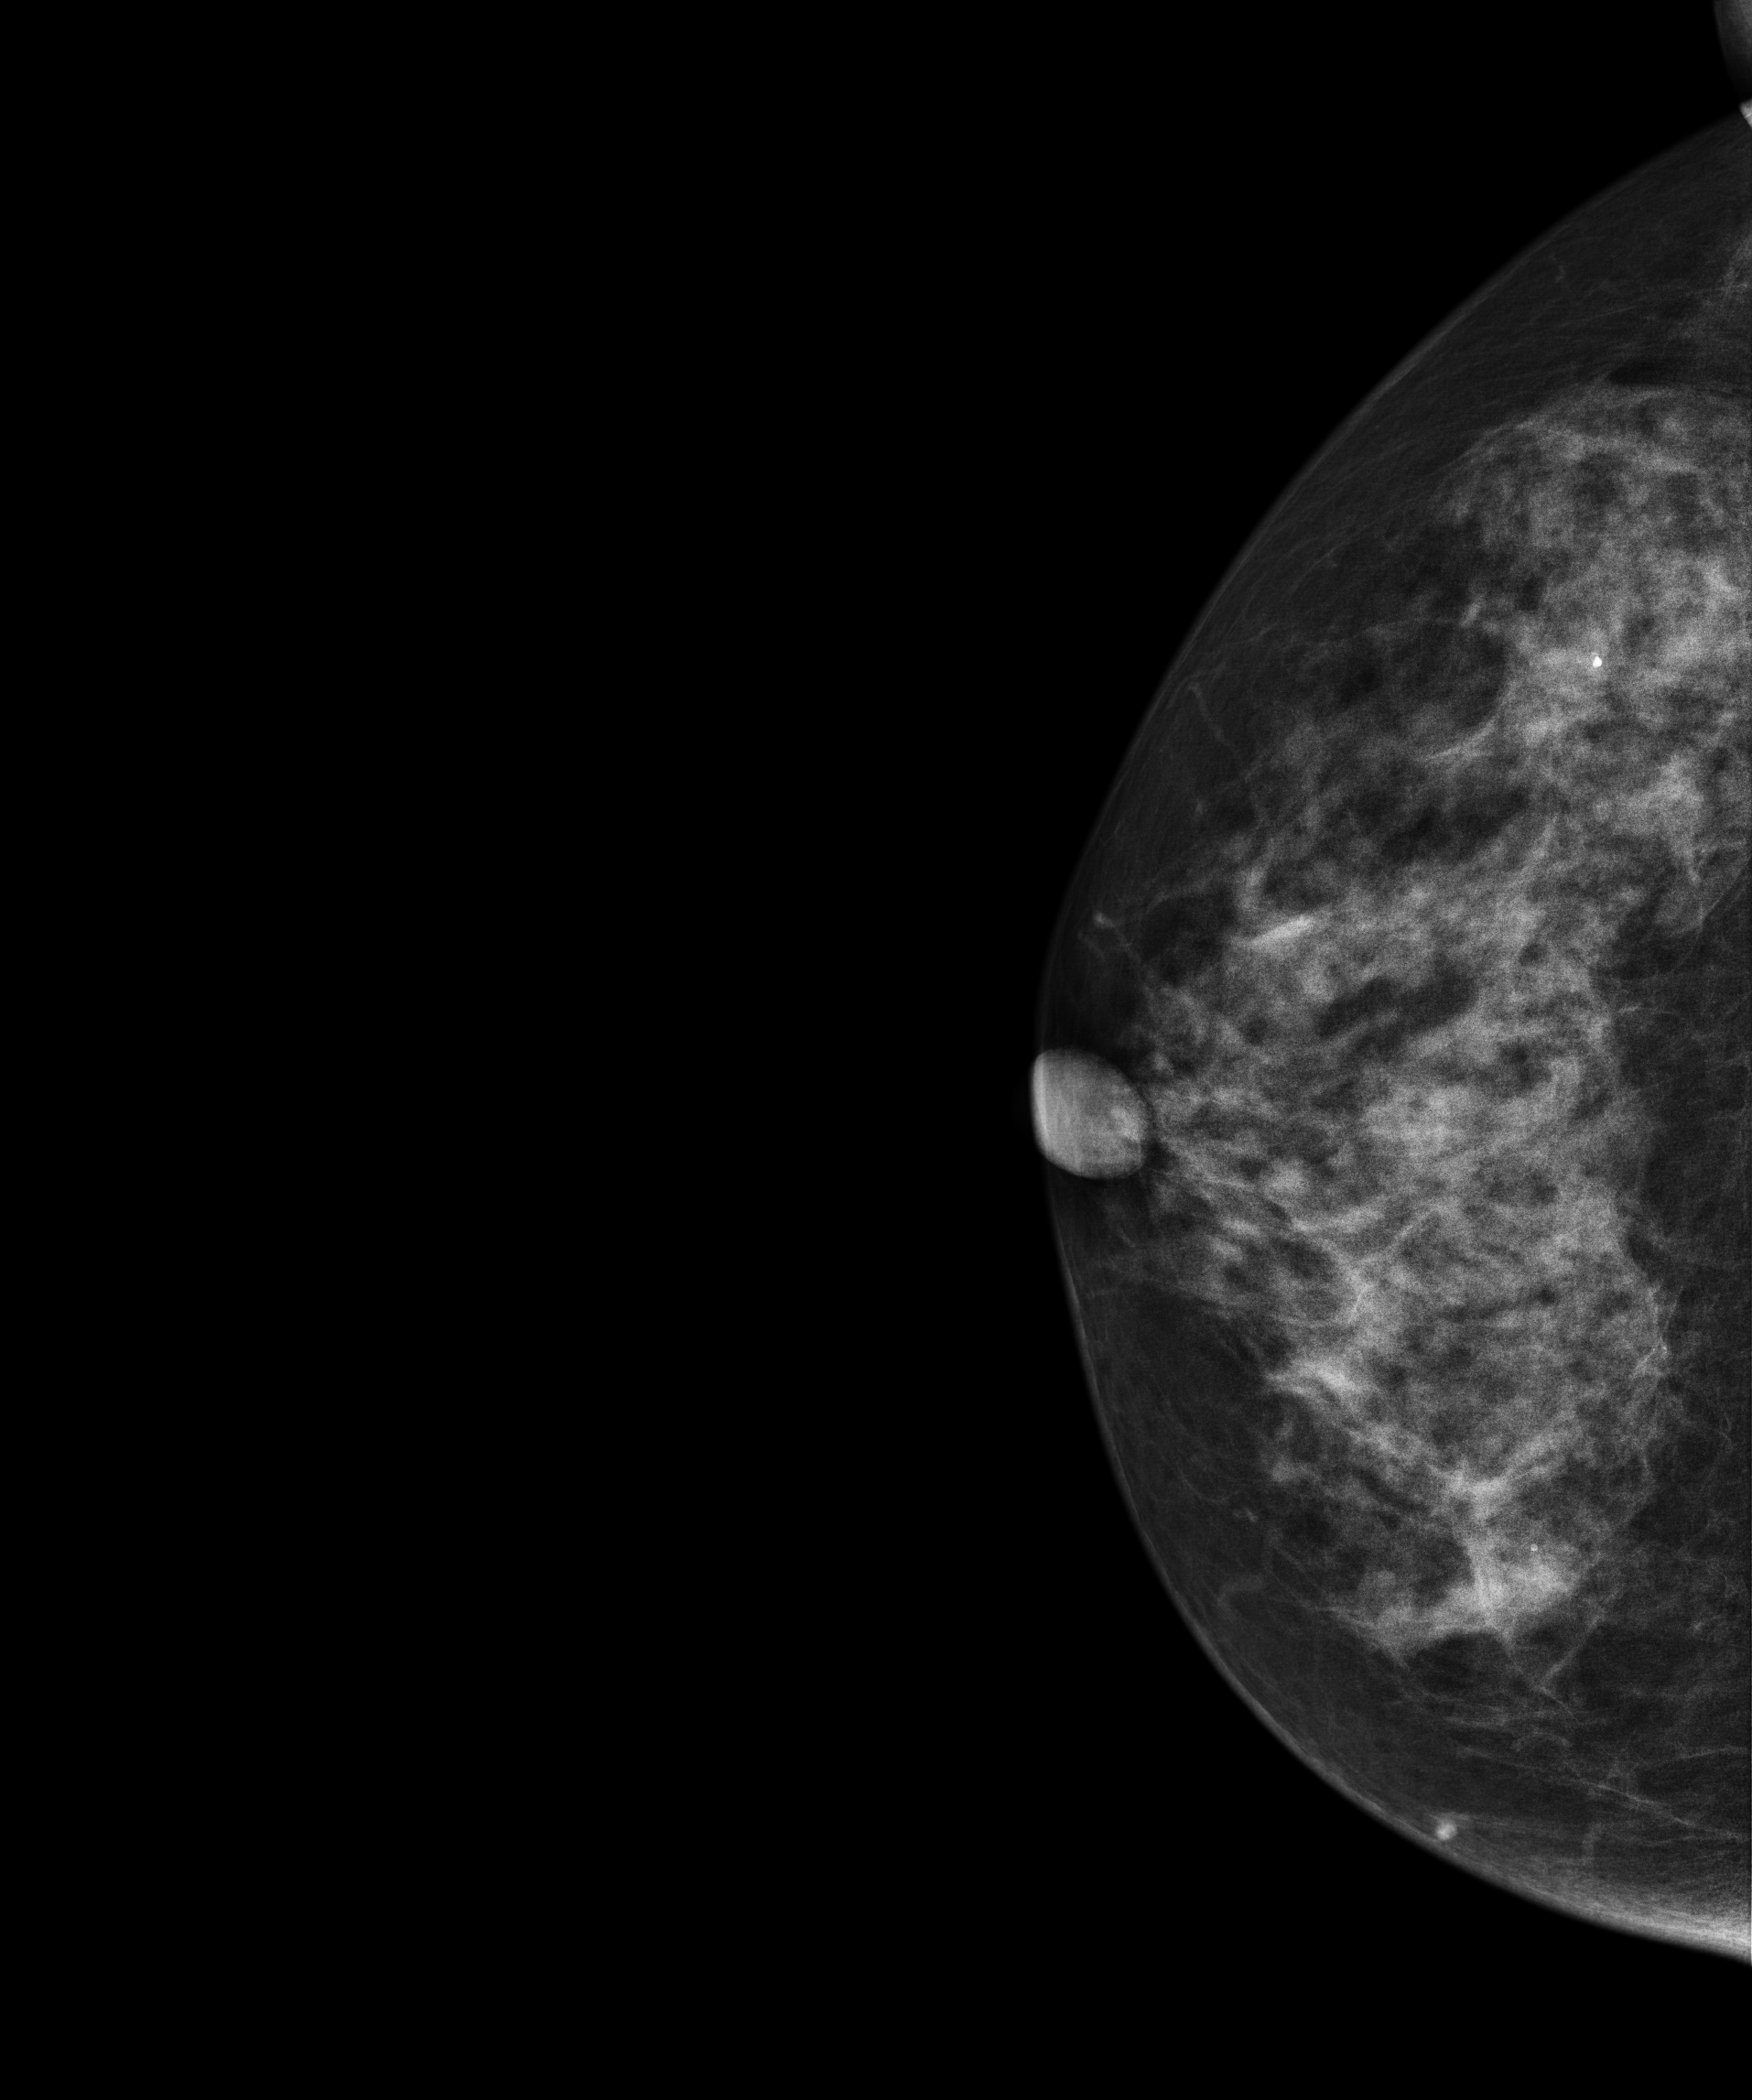
Digital mammography. Right breast, CC projection. Patient age 40.
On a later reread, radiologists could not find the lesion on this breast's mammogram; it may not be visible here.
This breast has a mass, pathology-confirmed benign.